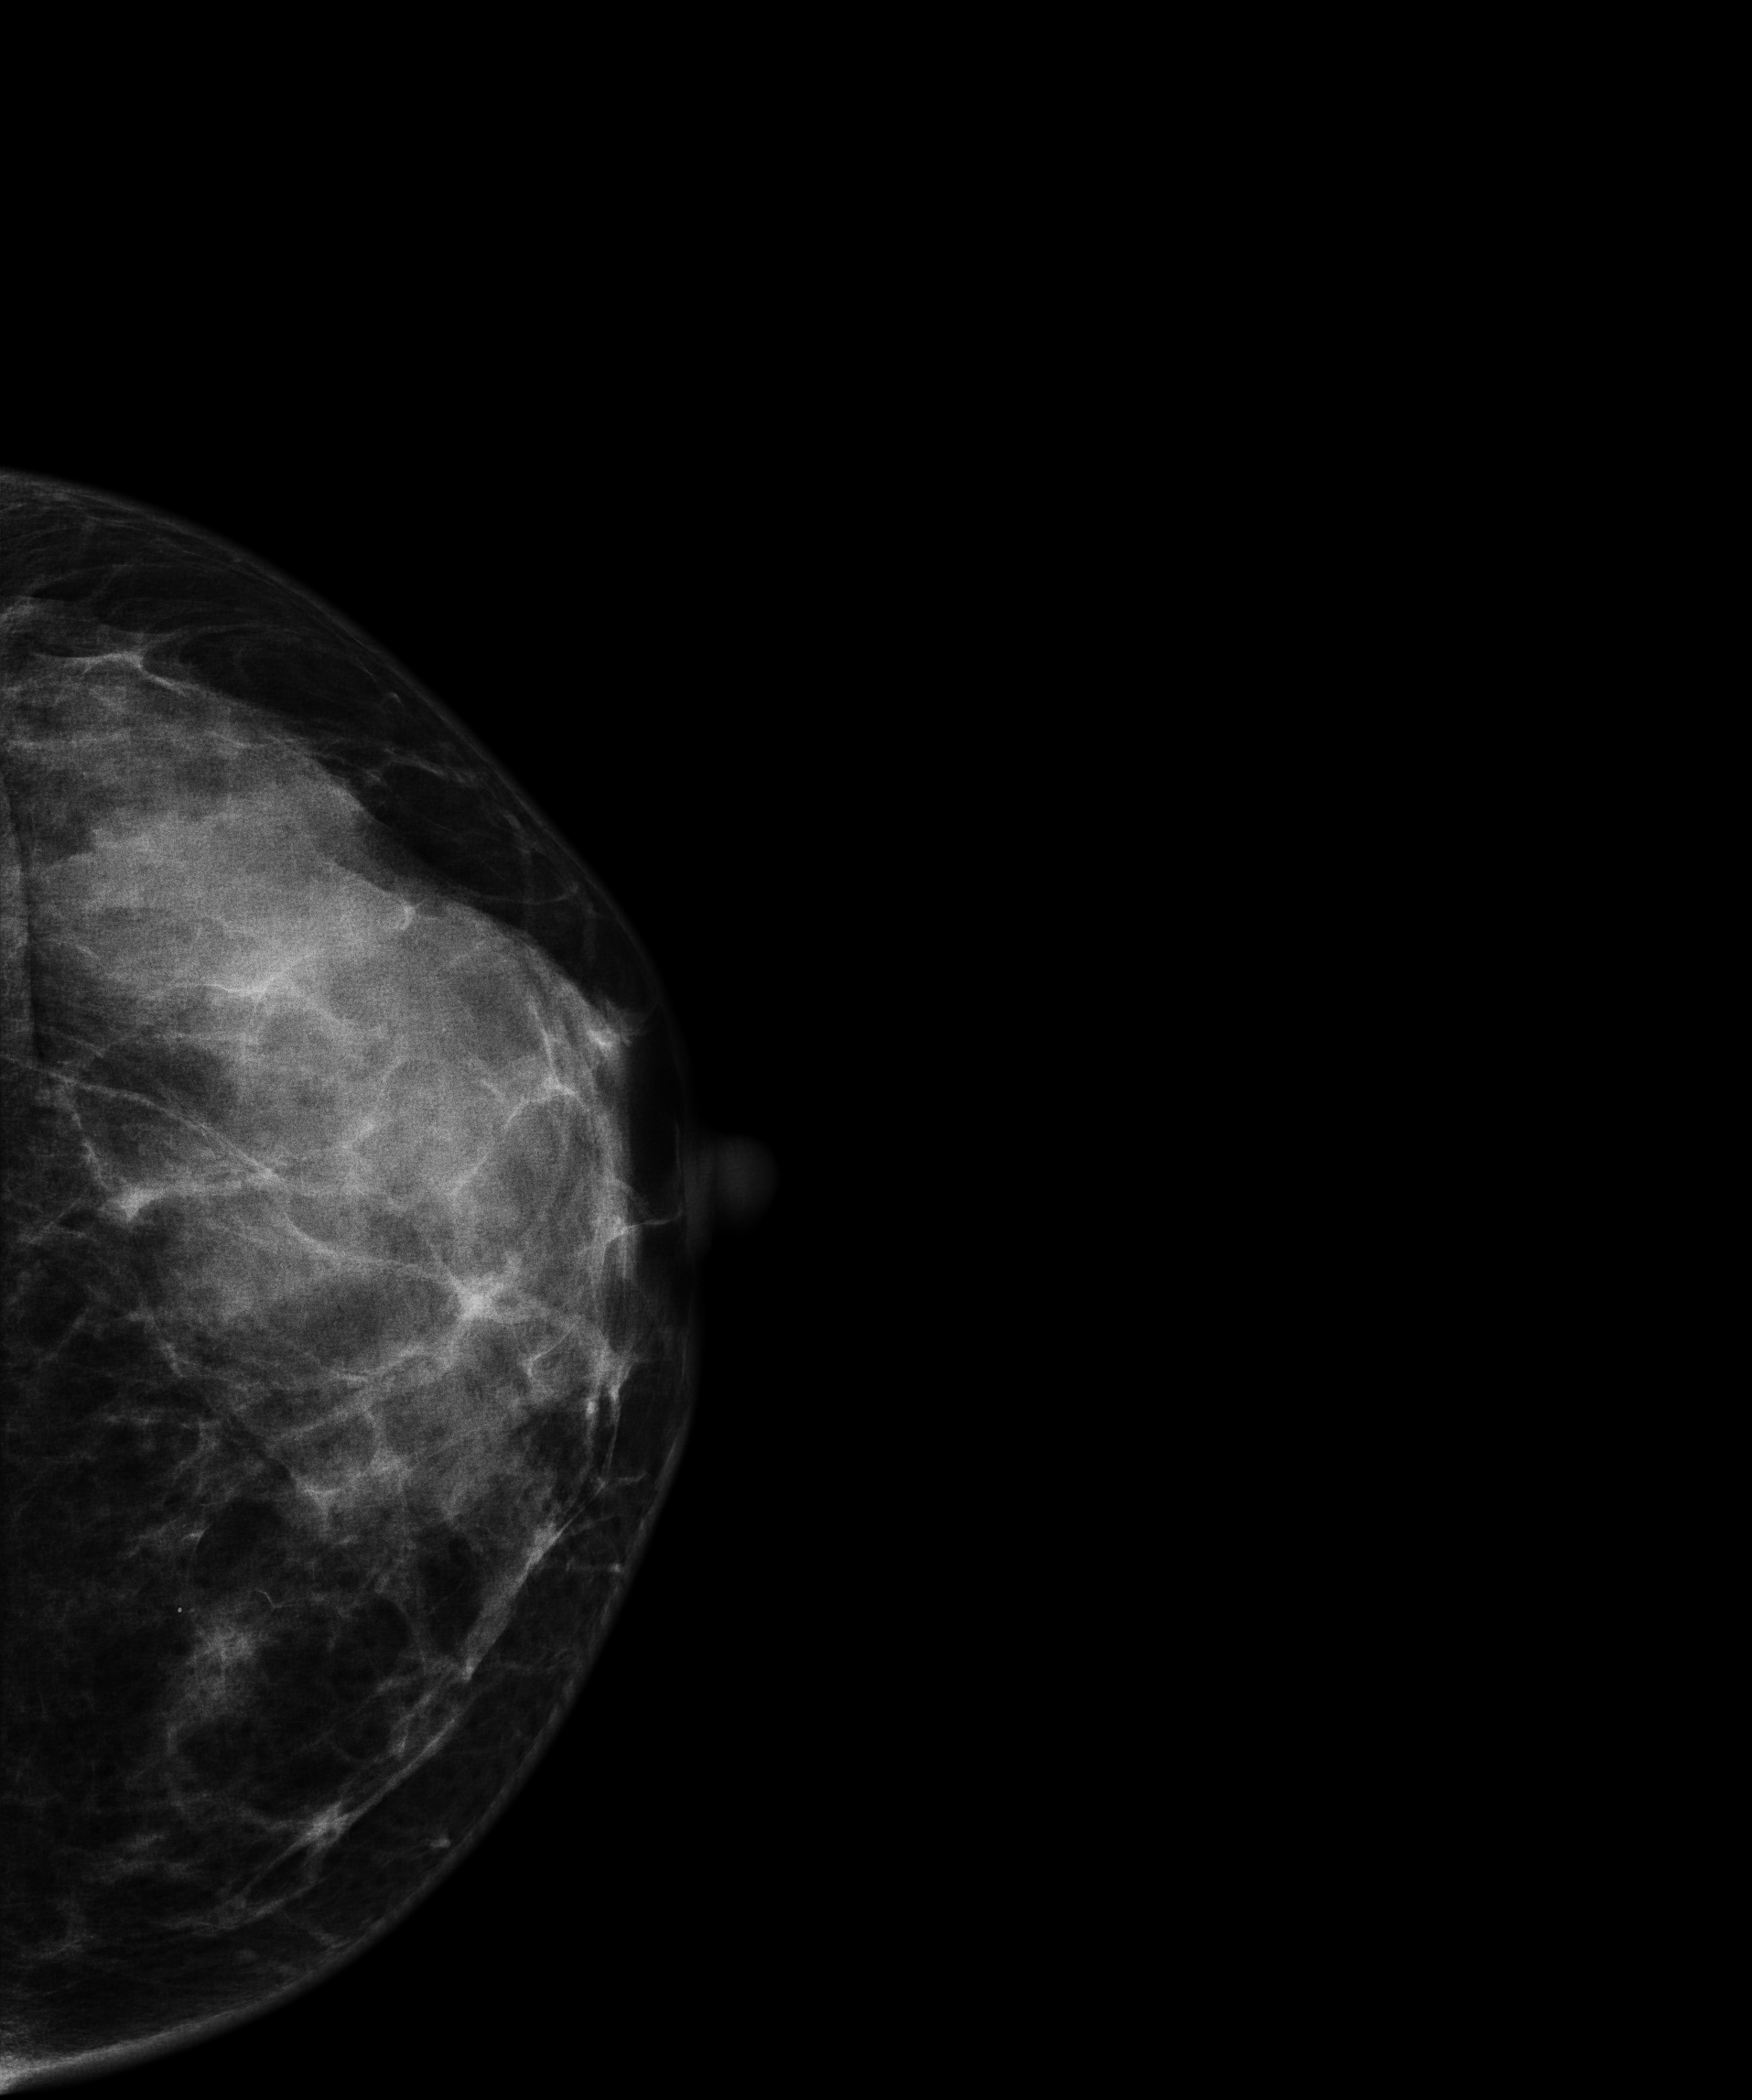
Mammogram — left CC. 34 y/o patient.
Contralateral breast — no documented abnormality on this side.